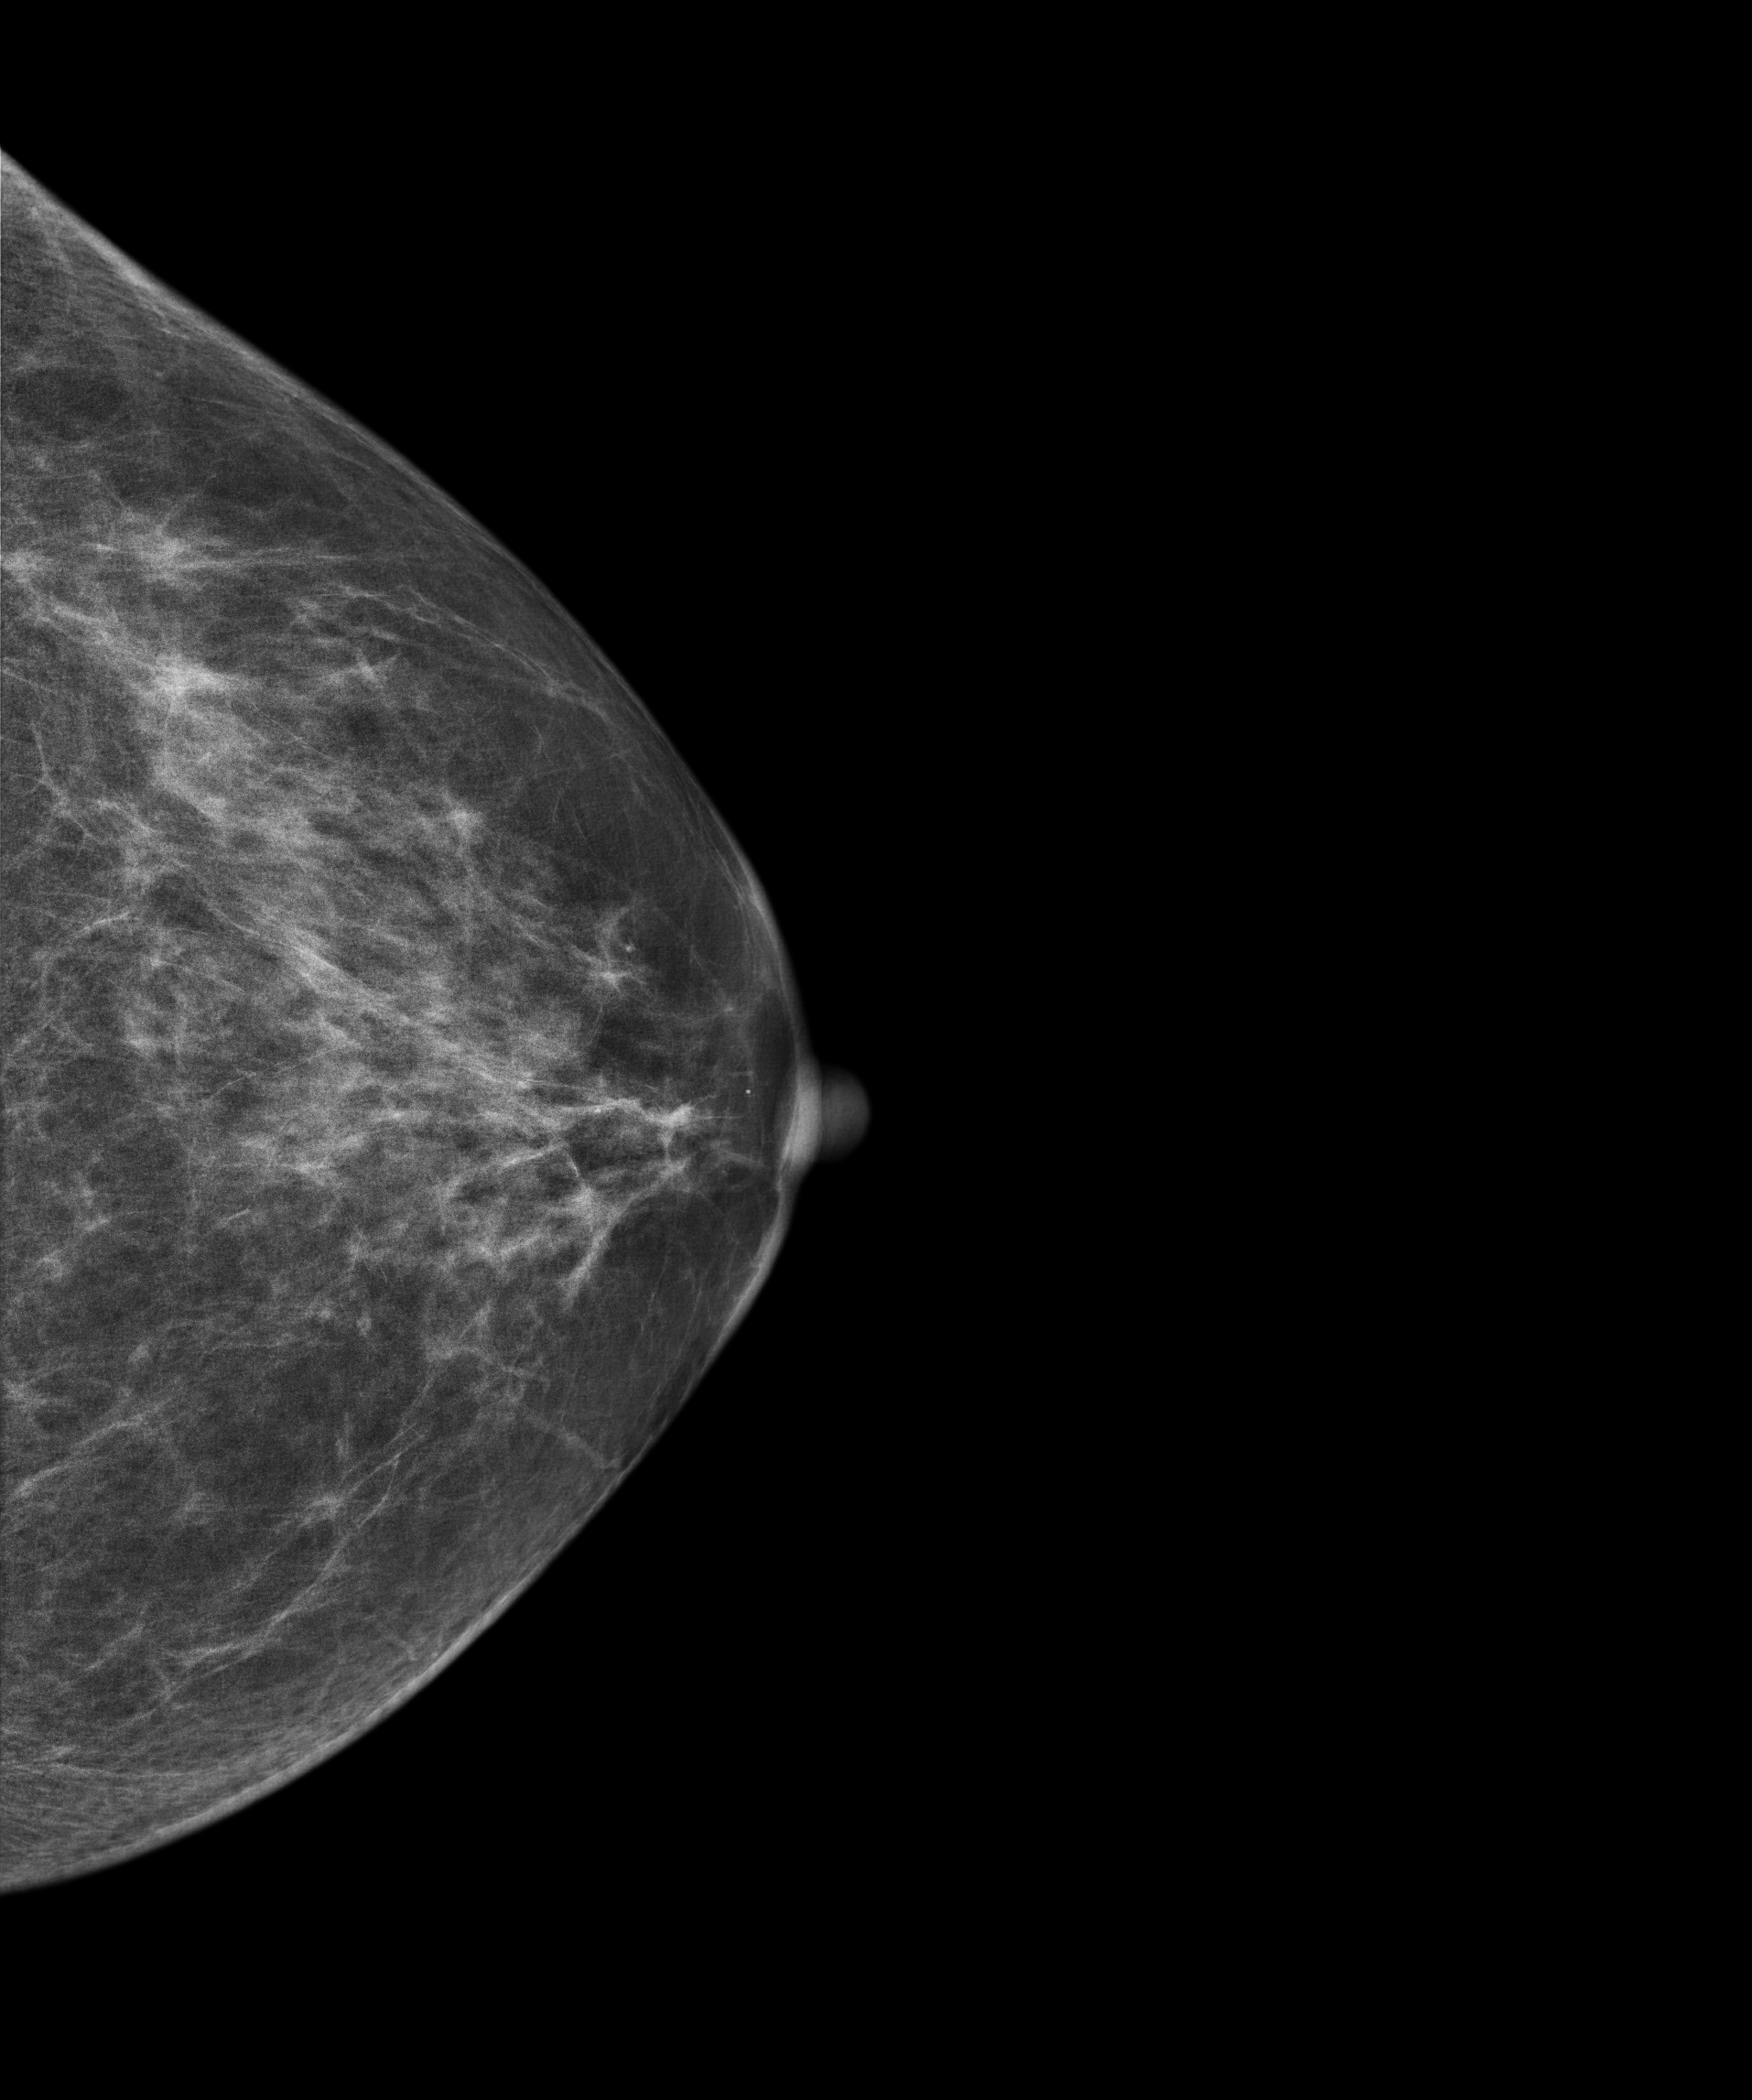
Left-breast mammogram, cranio-caudal. 62 y/o patient.
Contralateral breast — no documented abnormality on this side.